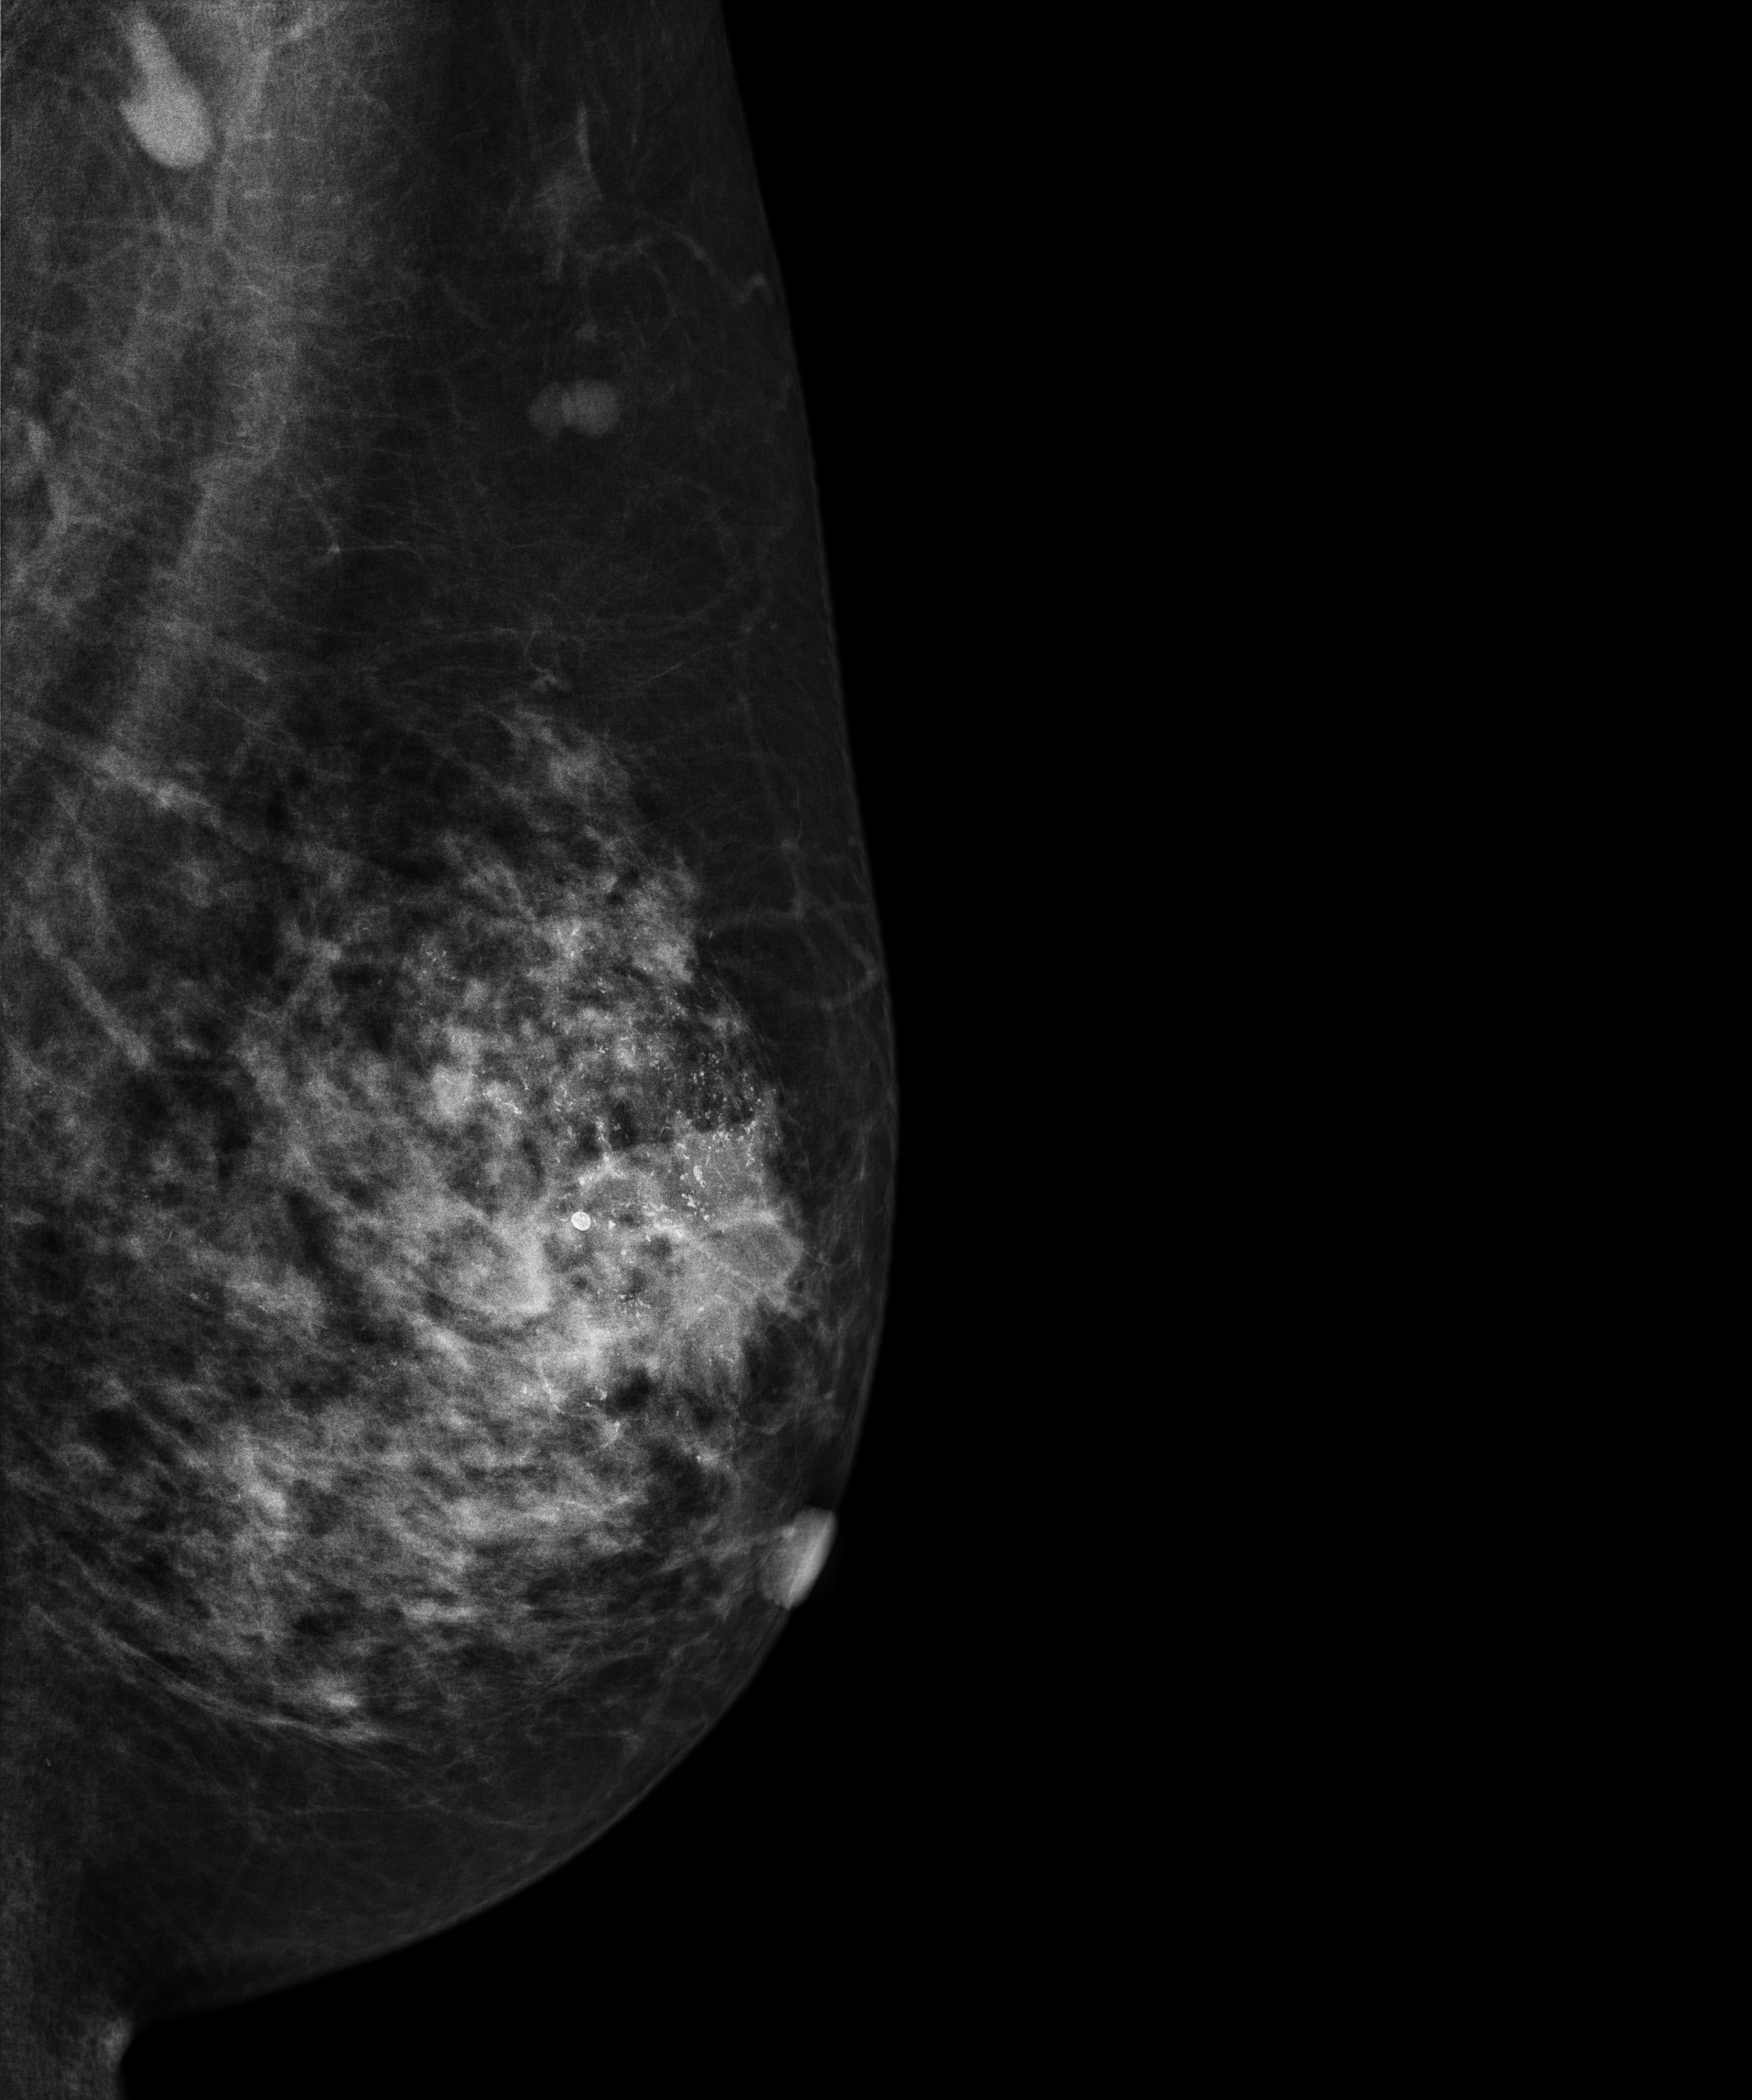
Mammogram — left medio-lateral oblique. Patient age 61.
This breast has calcifications, biopsy-proven malignant. Molecular subtype: HER2-enriched.